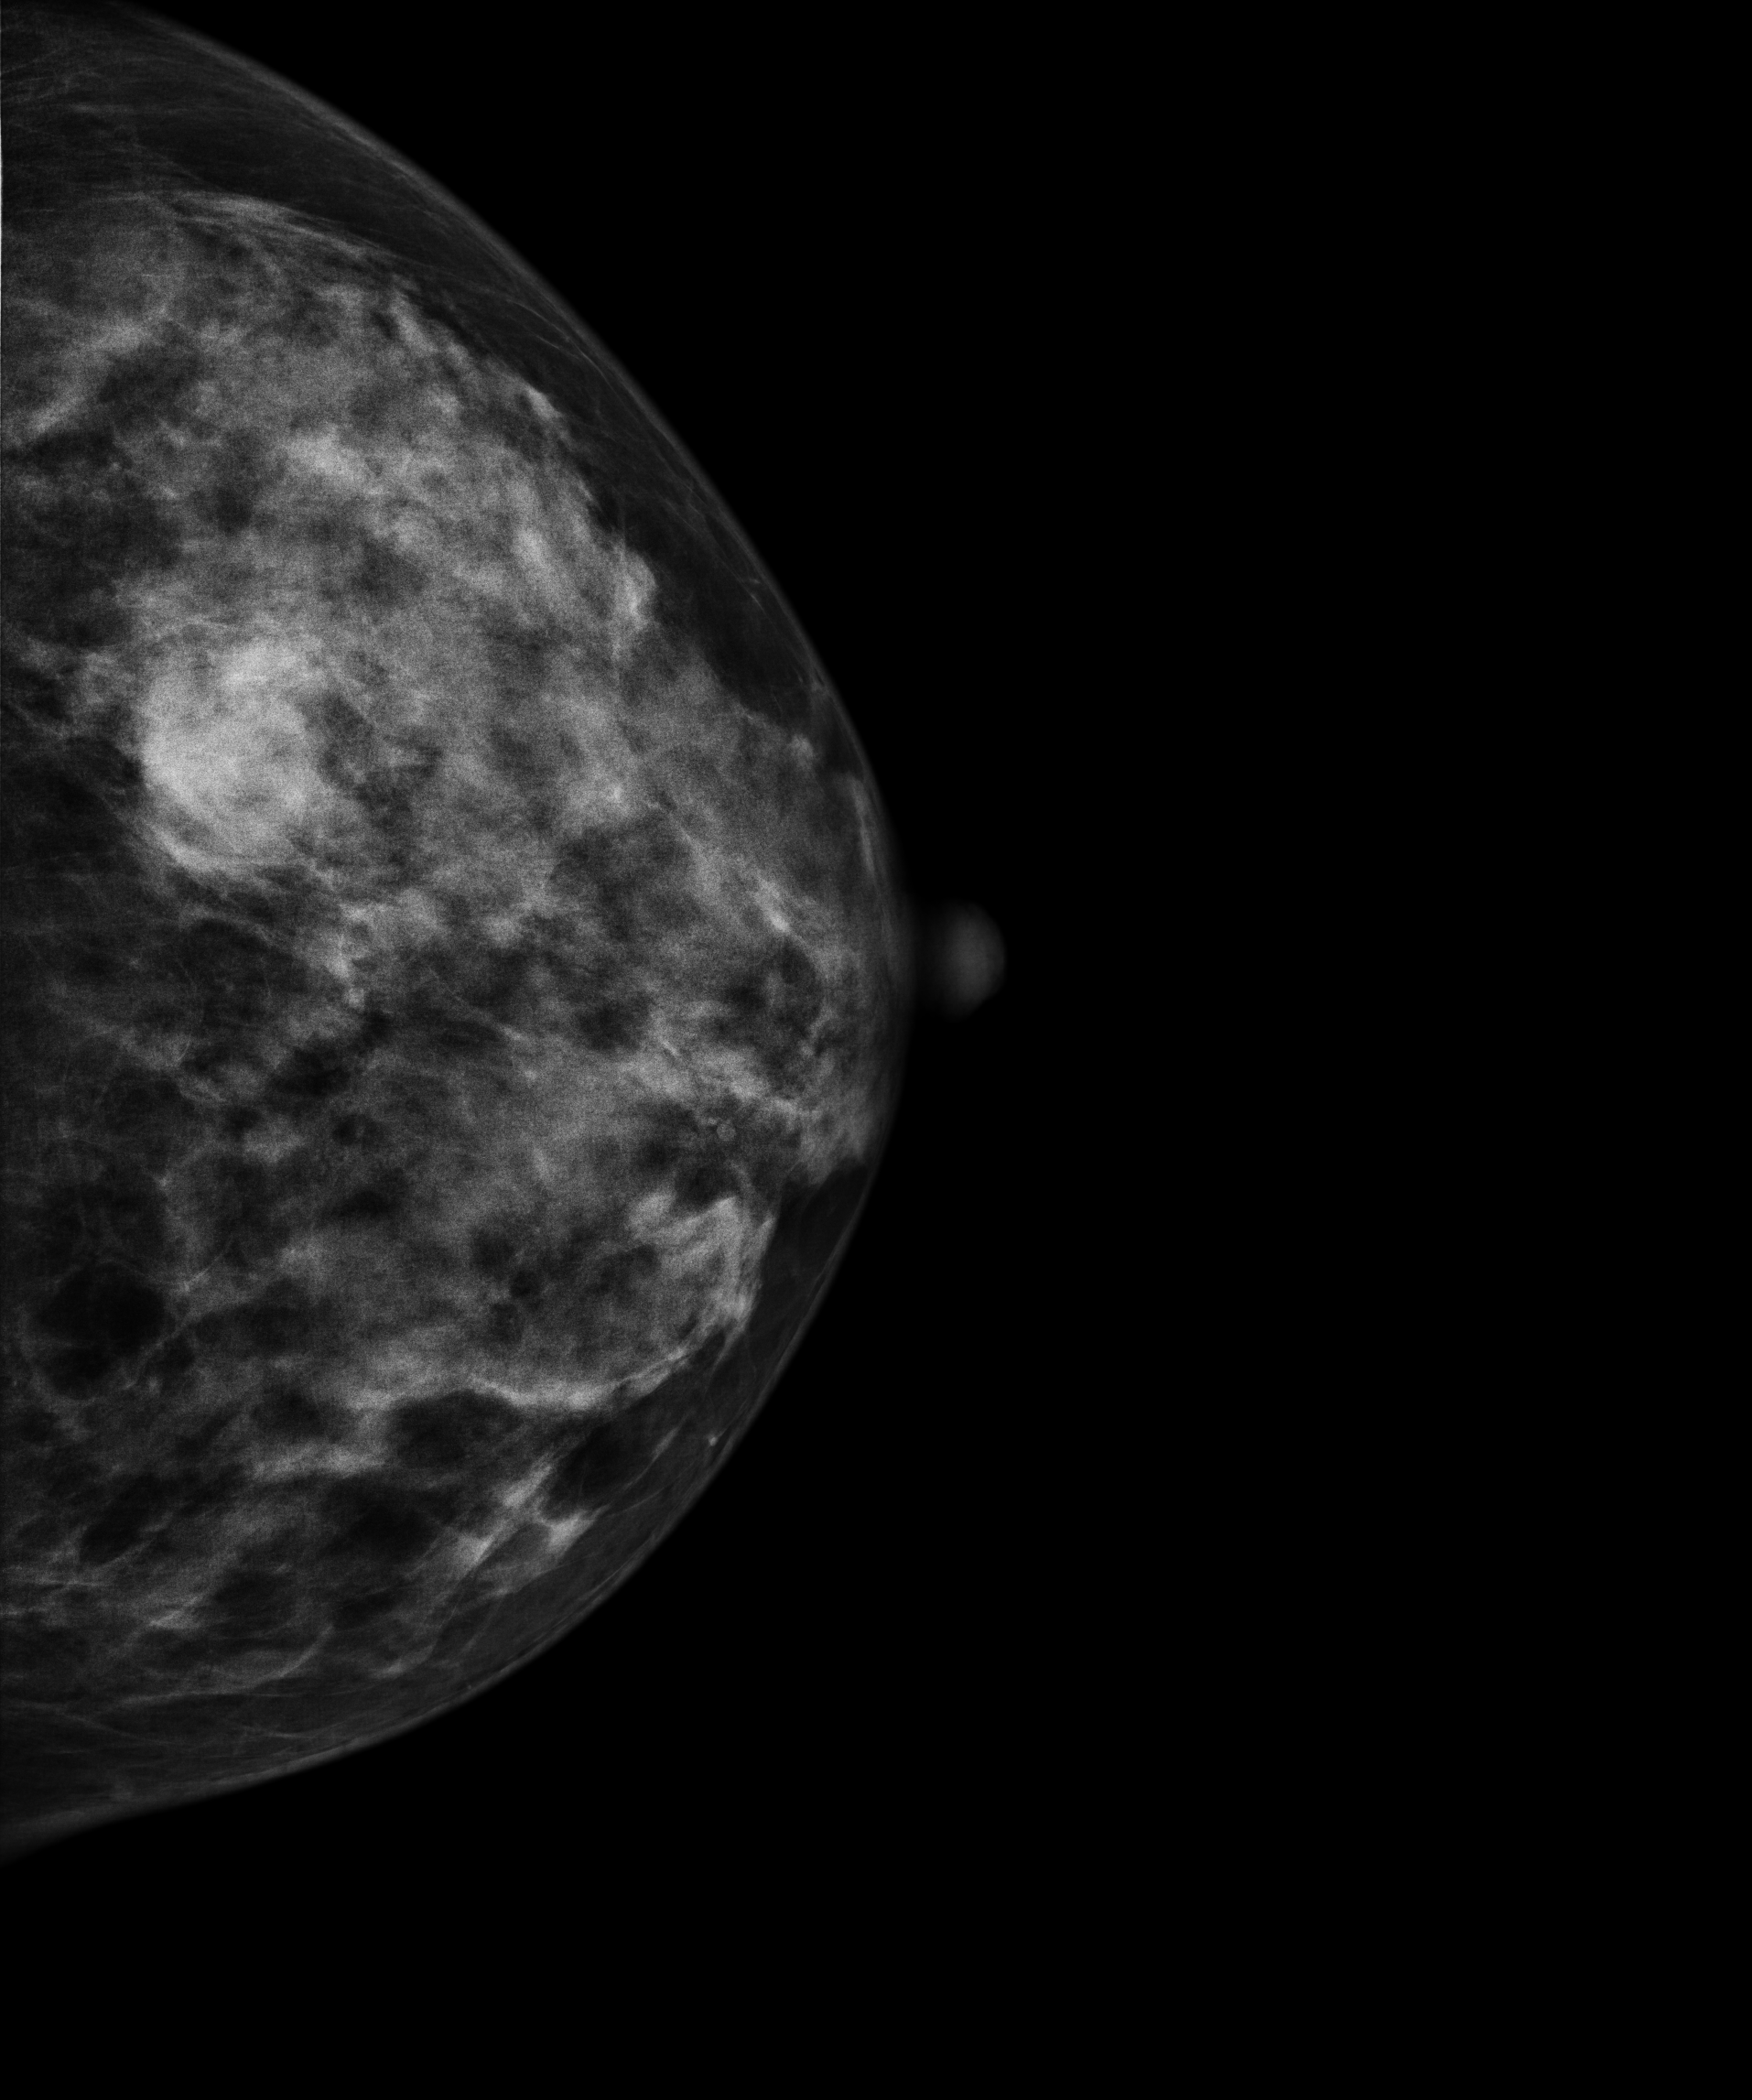
Left-breast mammogram, cranio-caudal. 44-year-old patient.
This breast has a mass, biopsy-proven malignant.